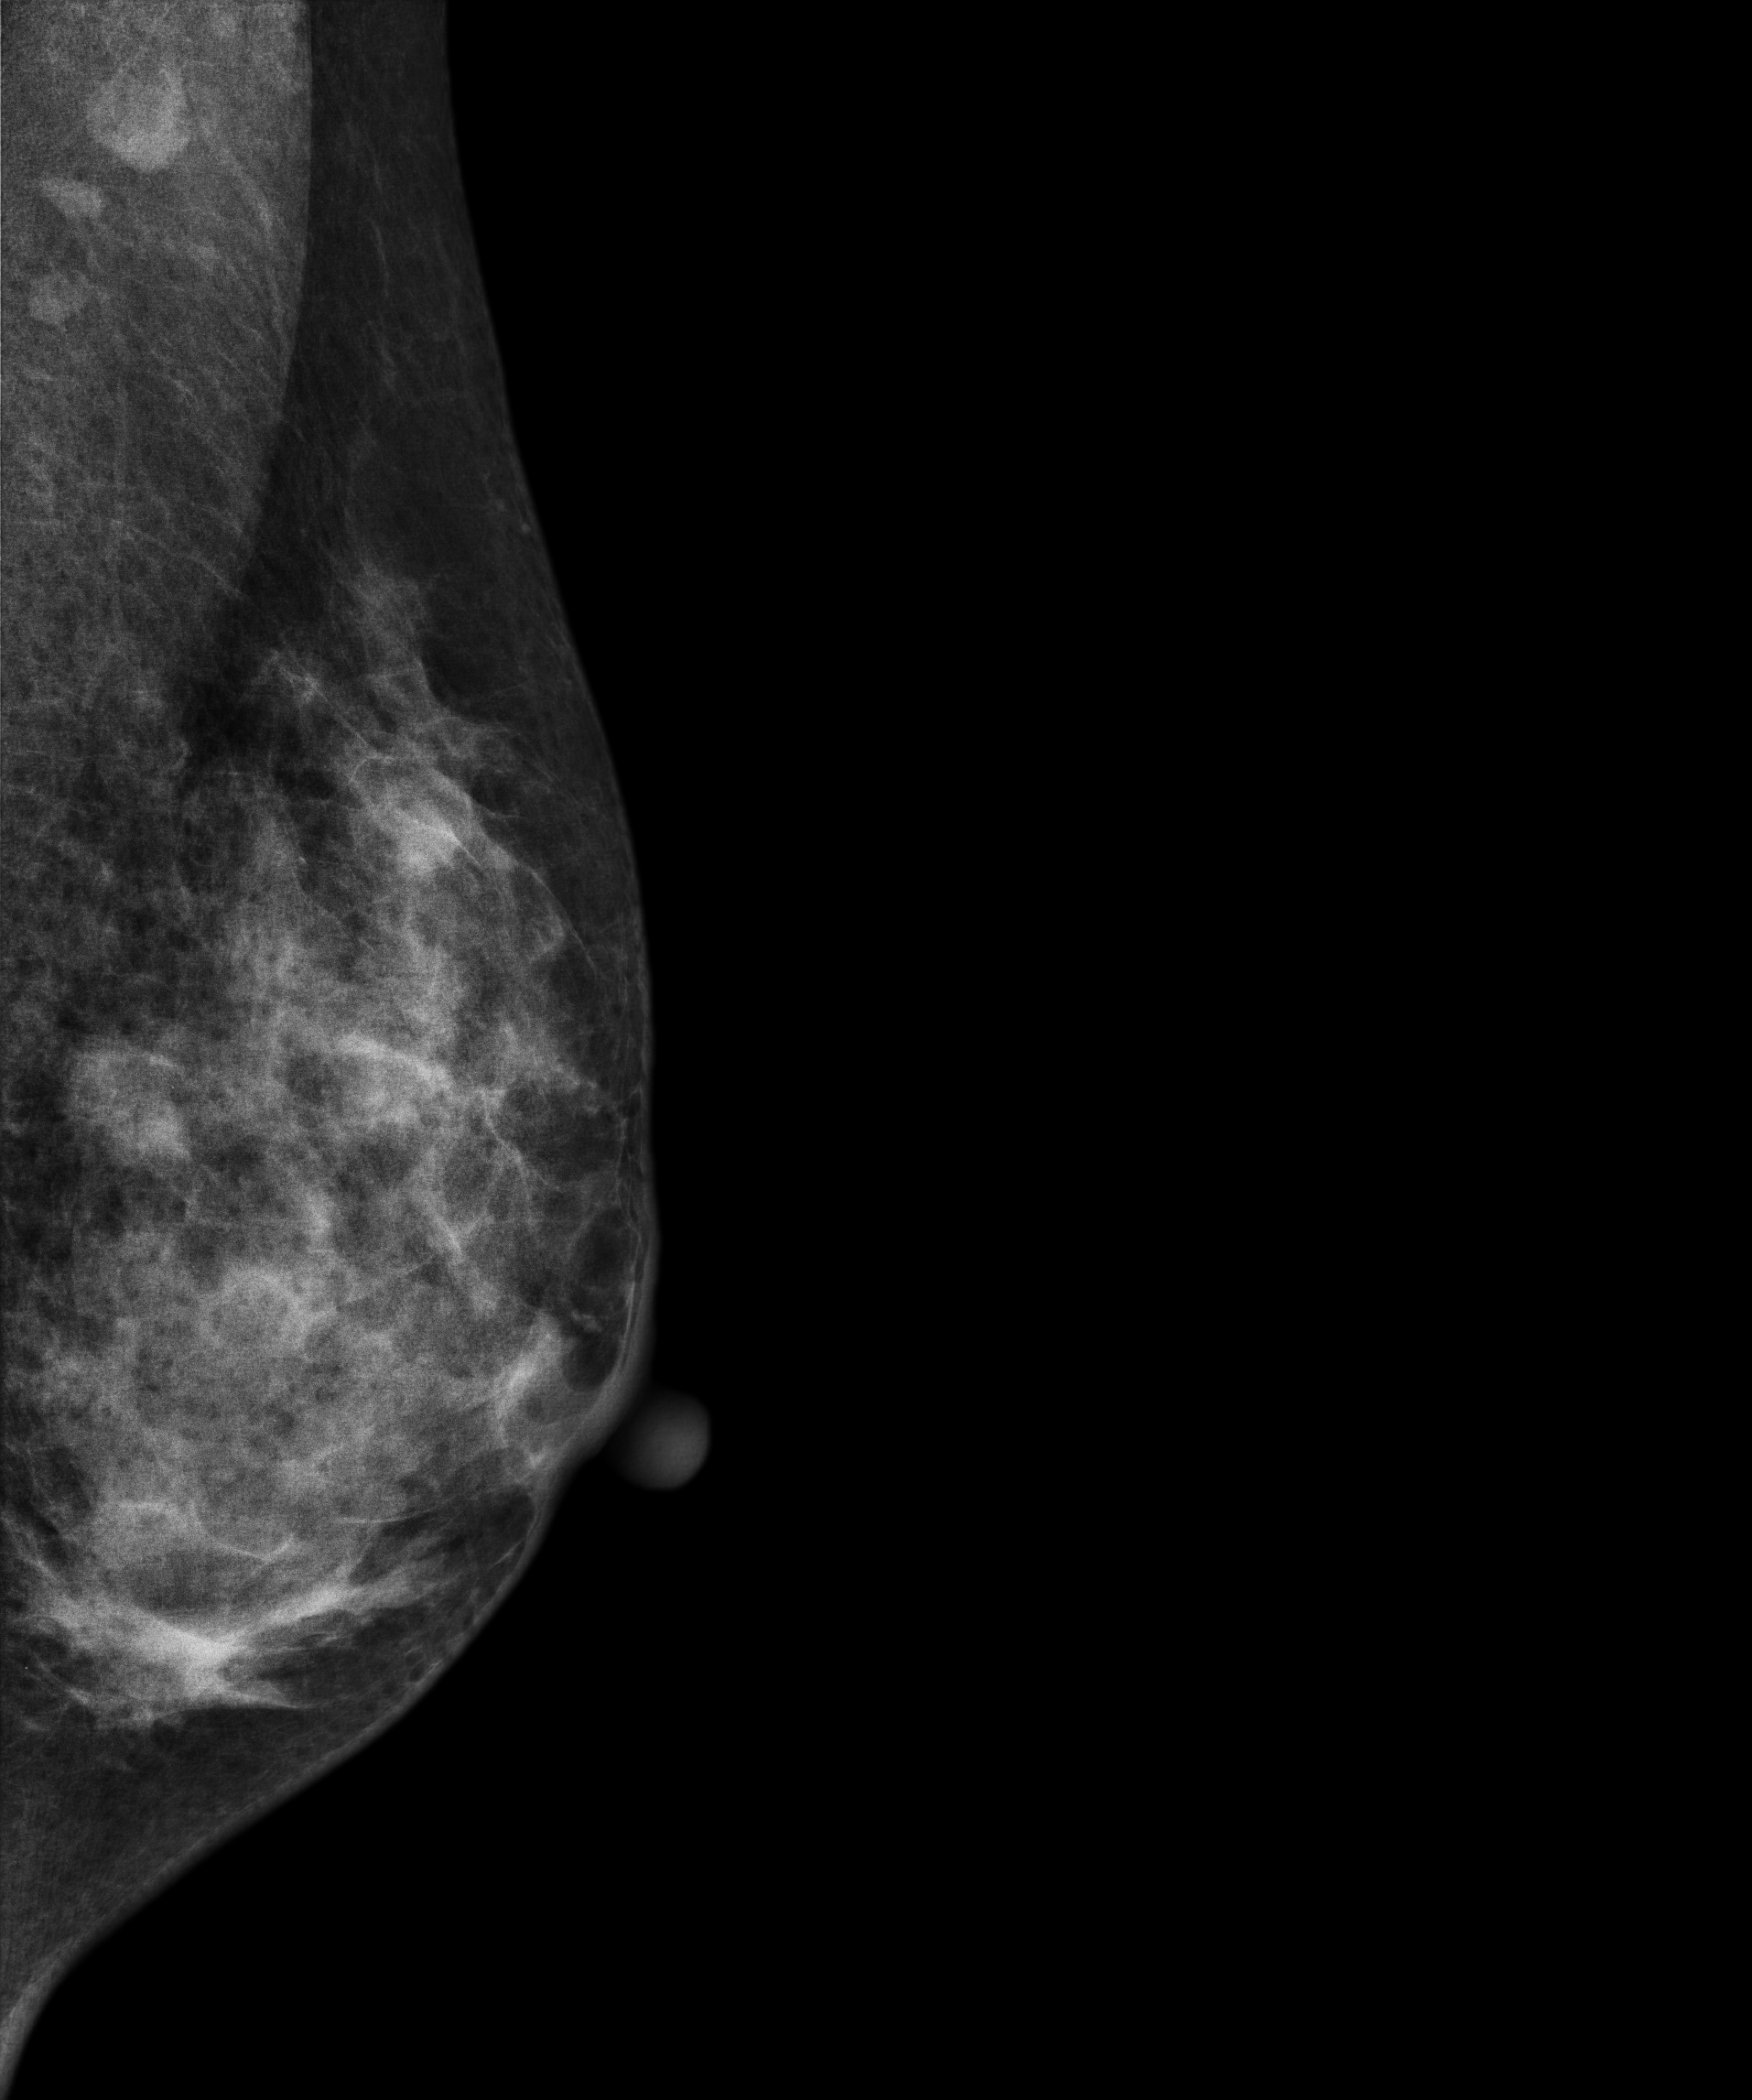
Mammogram — left MLO. 61-year-old patient.
This breast has a mass, biopsy-proven malignant.